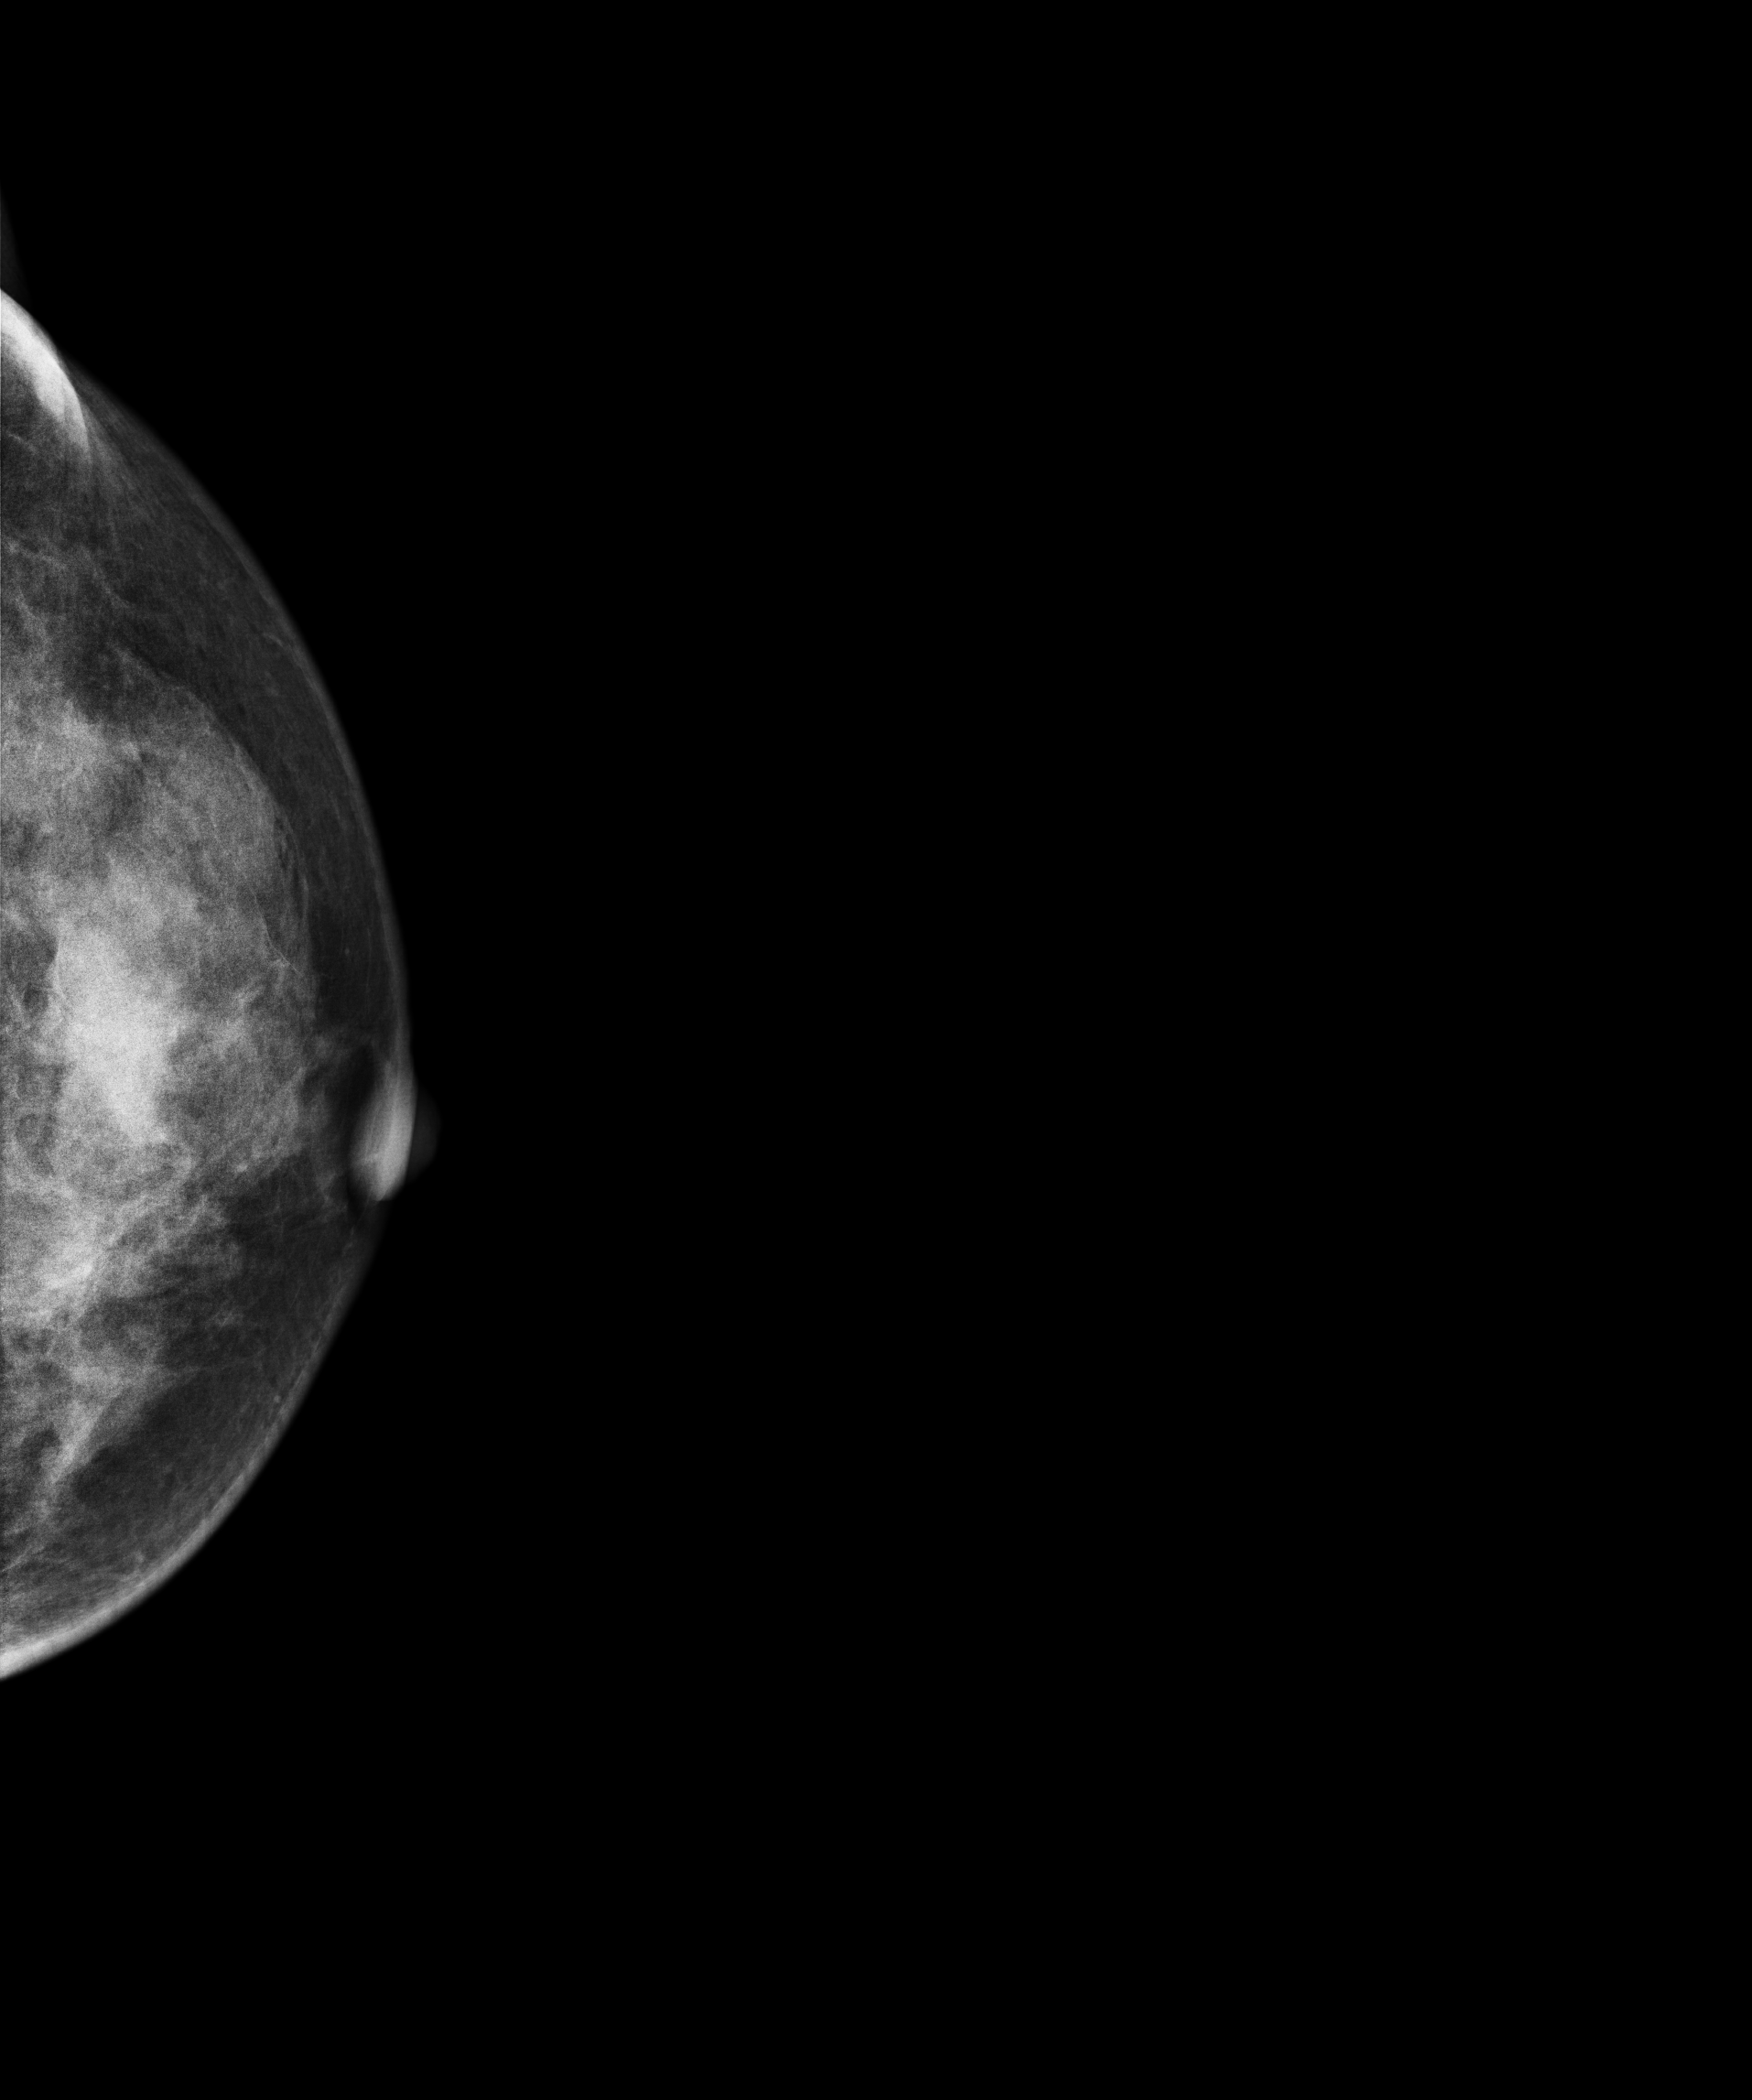
Digital mammography. Left breast, CC projection. 51 y/o patient.
This breast has a mass, pathology-confirmed malignant.